Left-breast mammogram, cranio-caudal. Patient age 53.
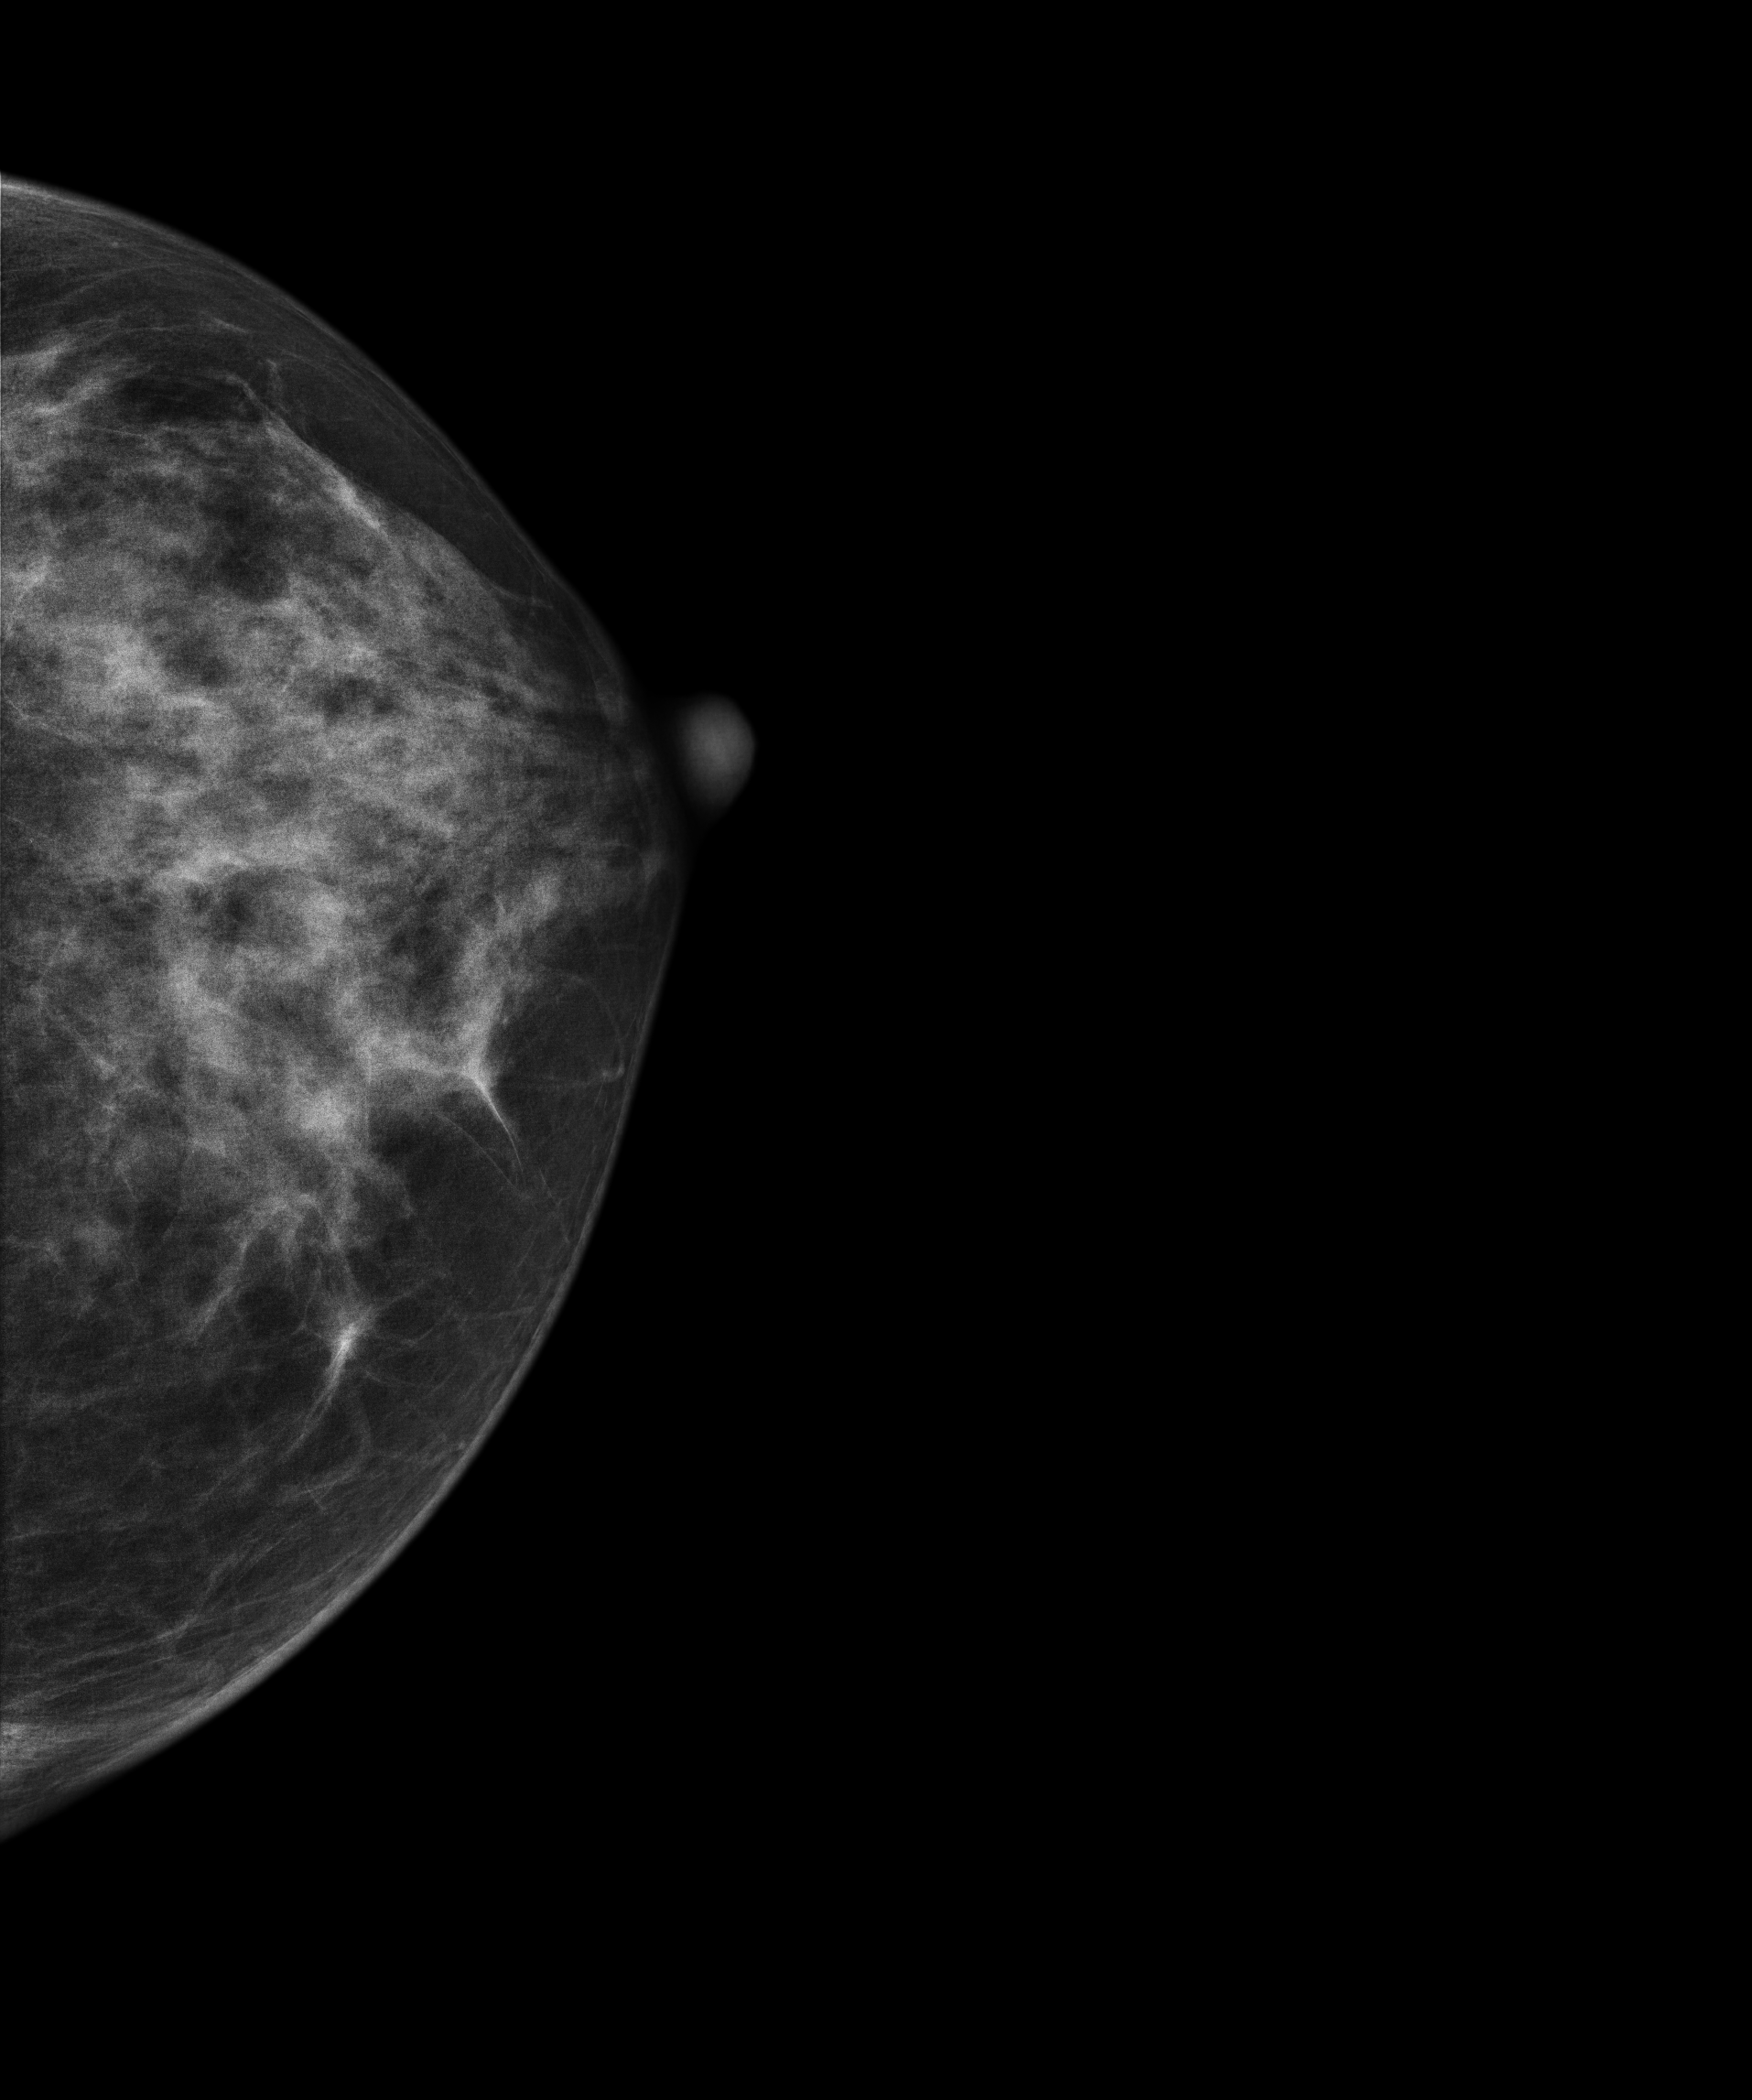
Contralateral breast — no documented abnormality on this side.